Left-breast mammogram, MLO. 48 y/o patient.
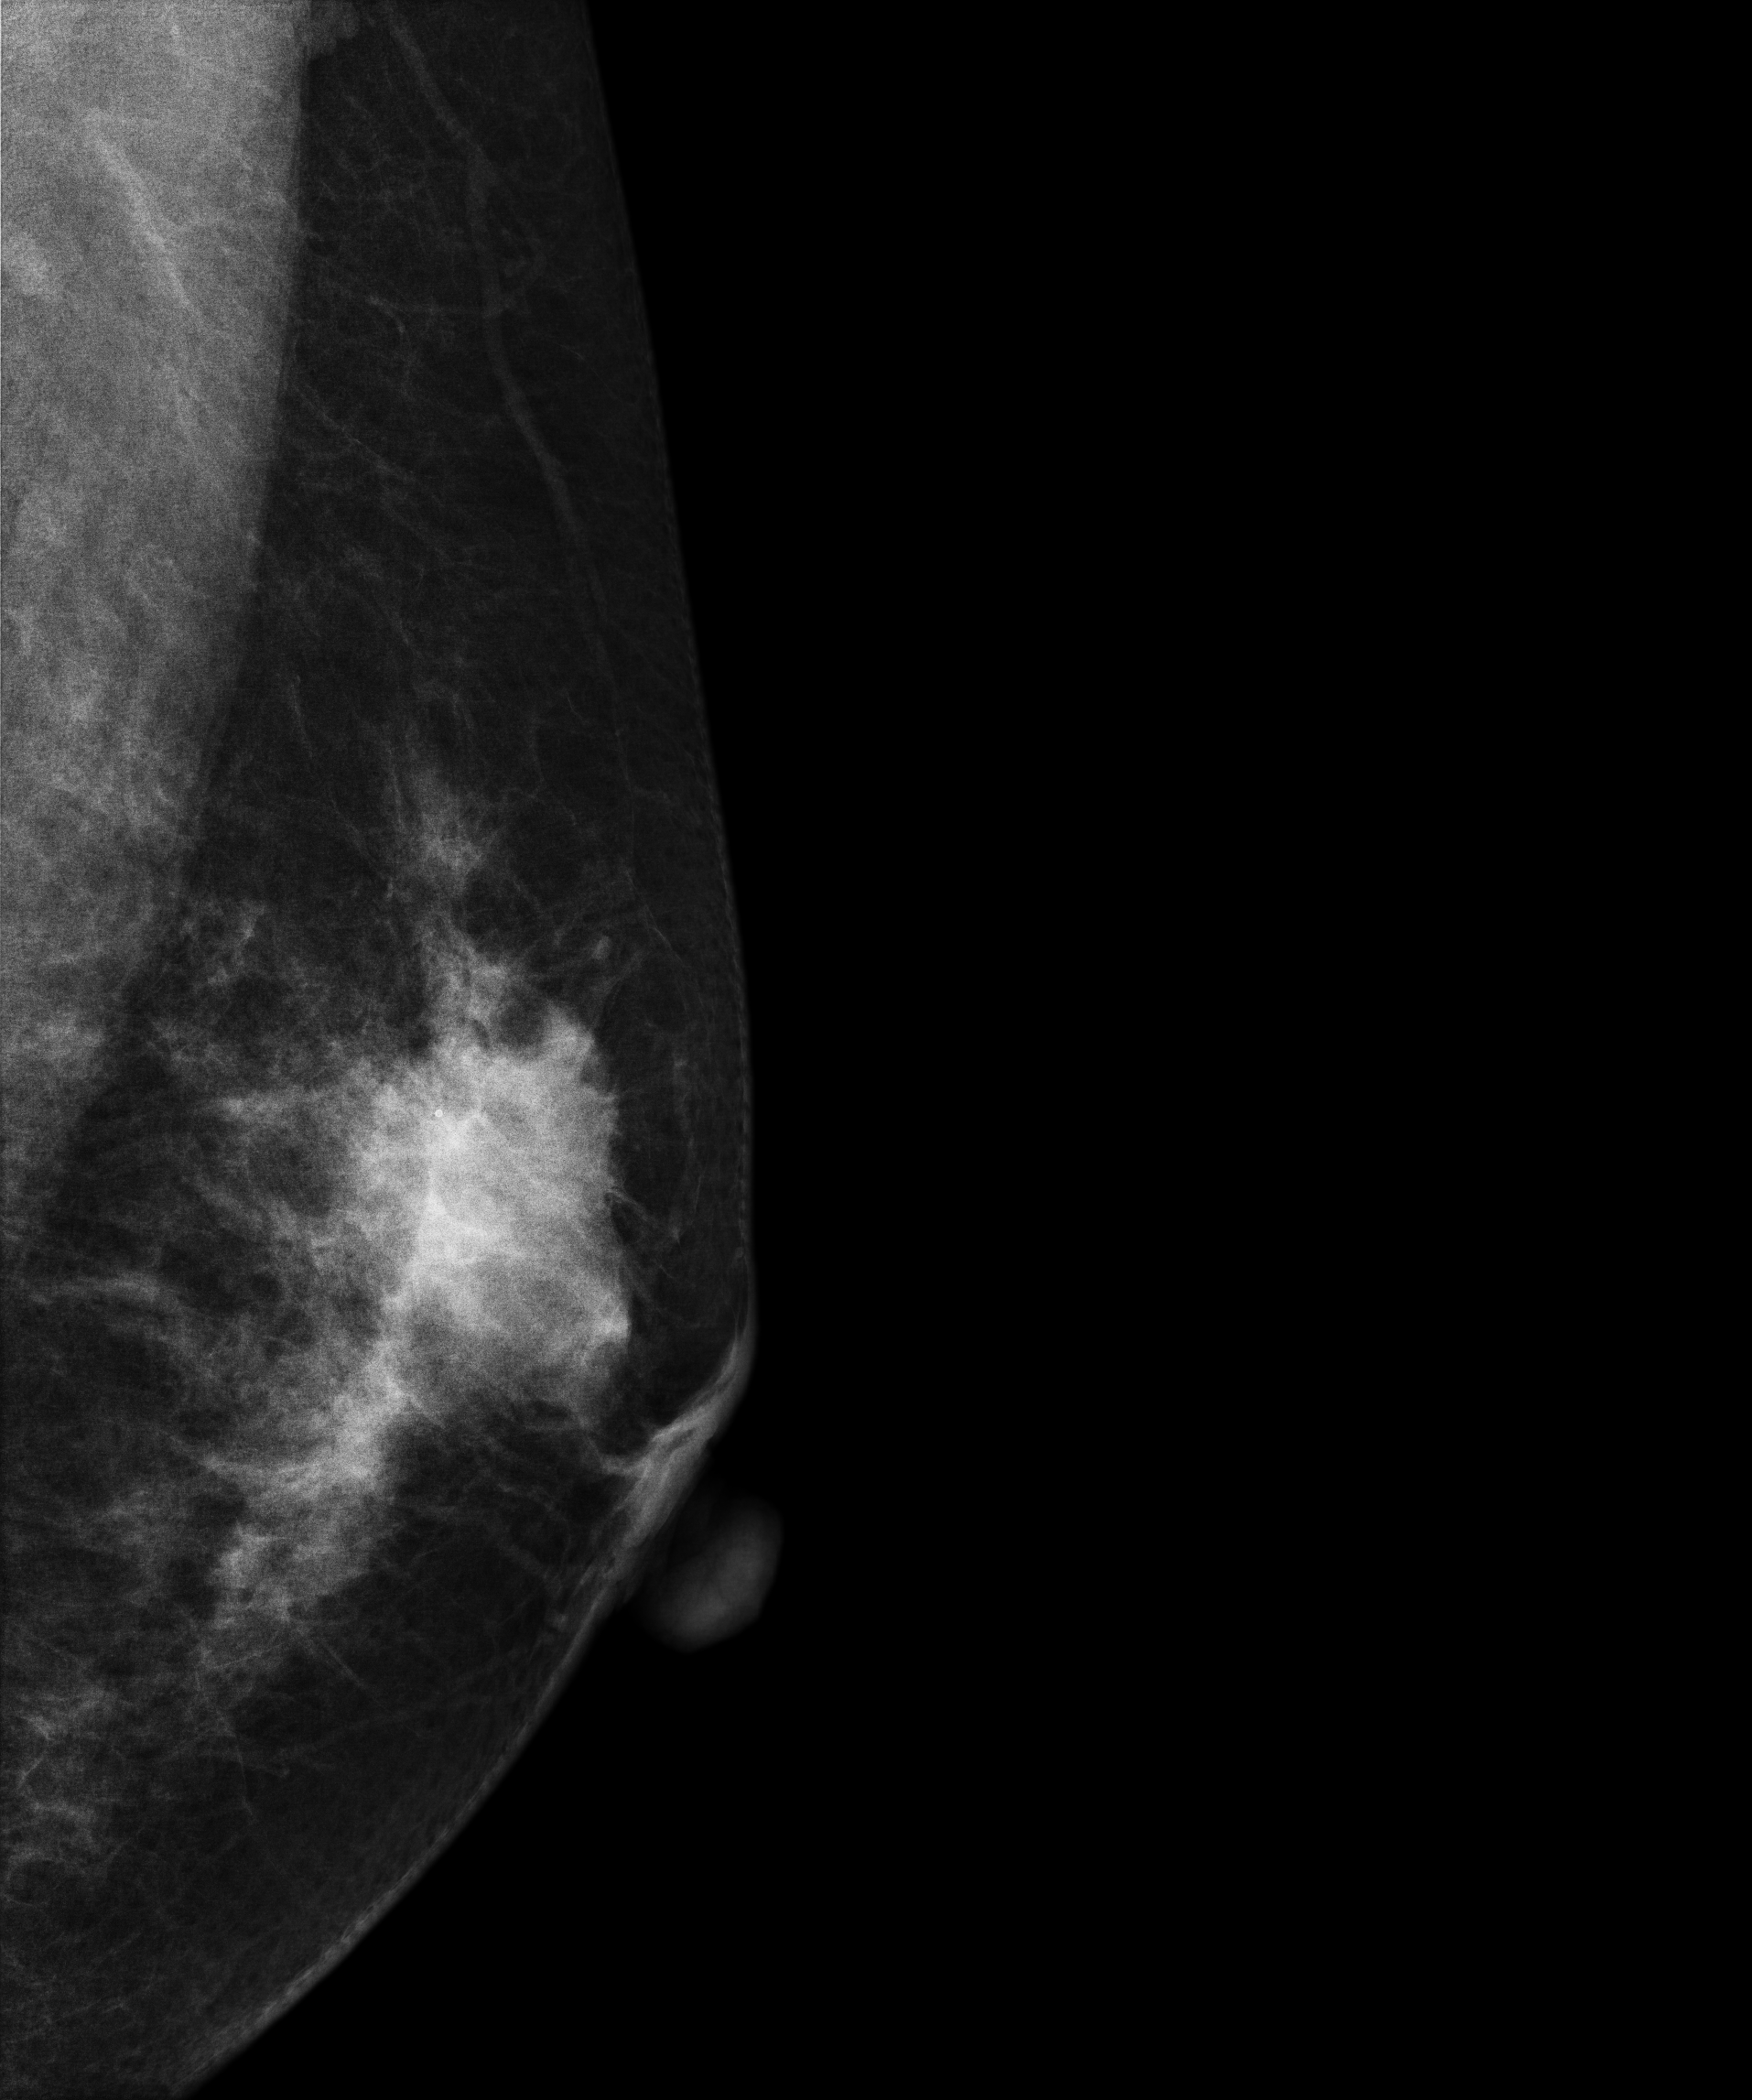
This breast has a mass, pathology-confirmed malignant.